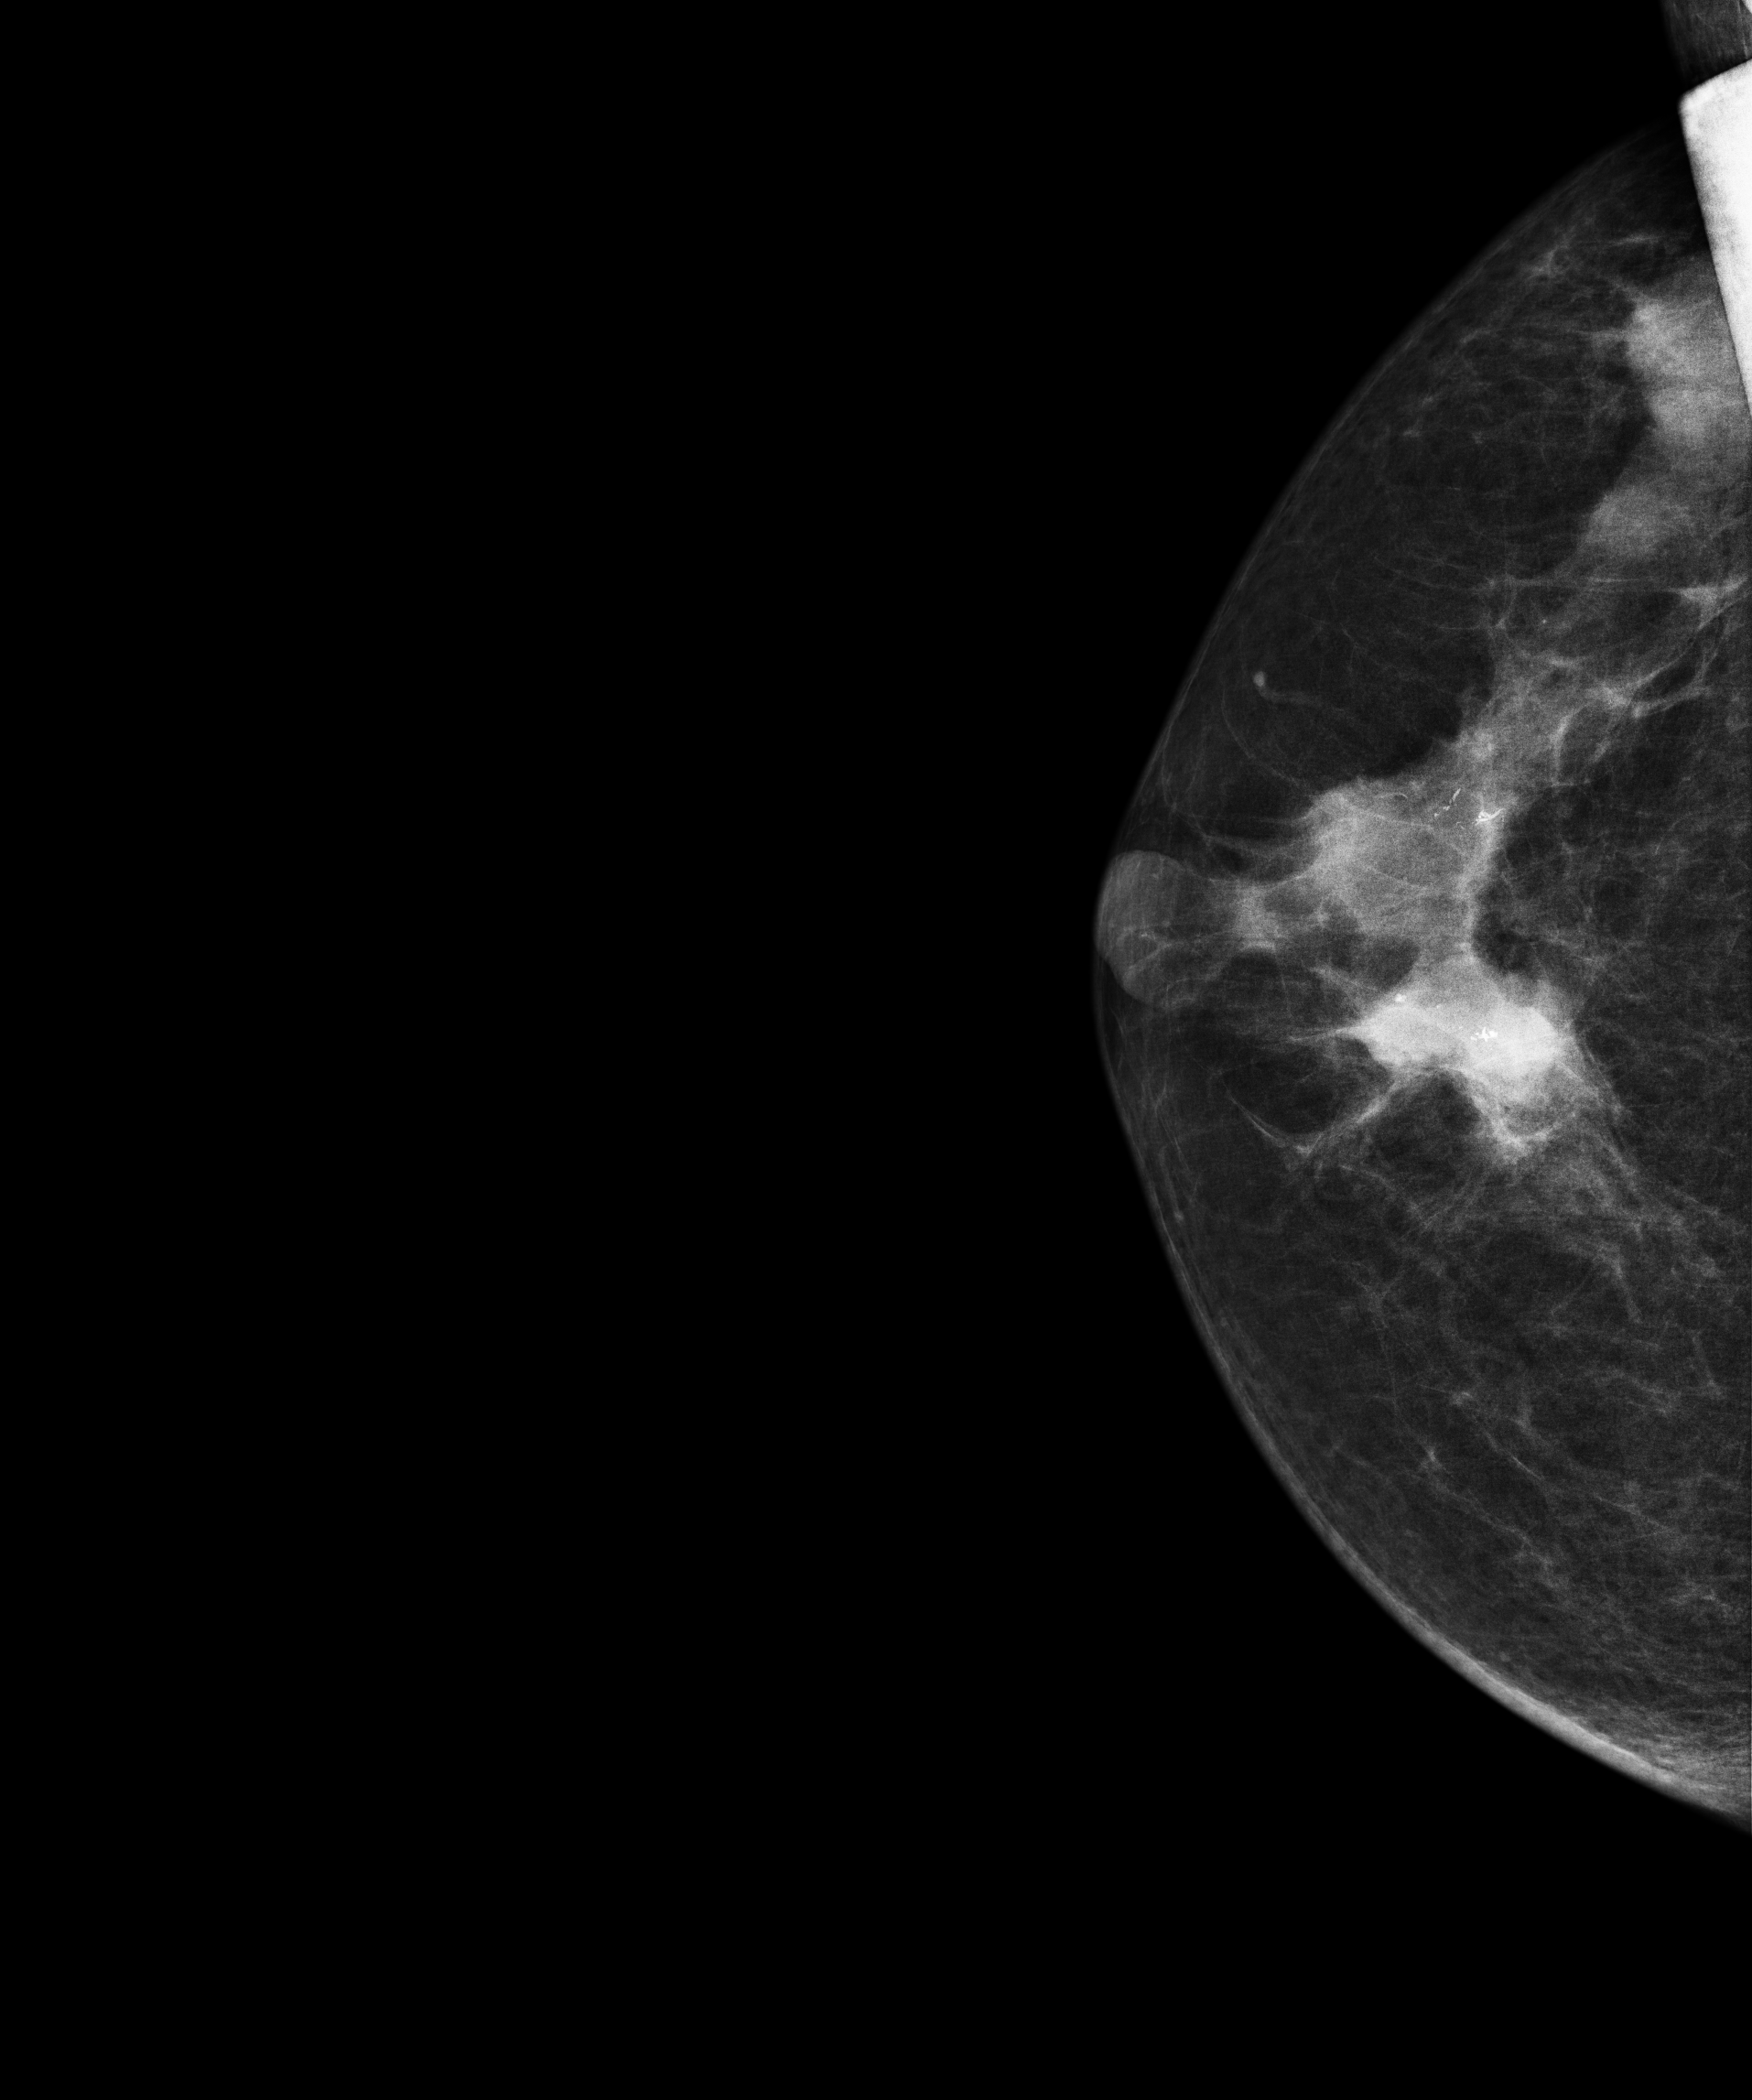
Digital mammography. Right breast, cranio-caudal projection. Patient age 63.
This breast has a mass and calcifications, pathology-confirmed malignant. Molecular subtype: HER2-enriched.